Cranio-caudal mammogram of the right breast. 59-year-old patient.
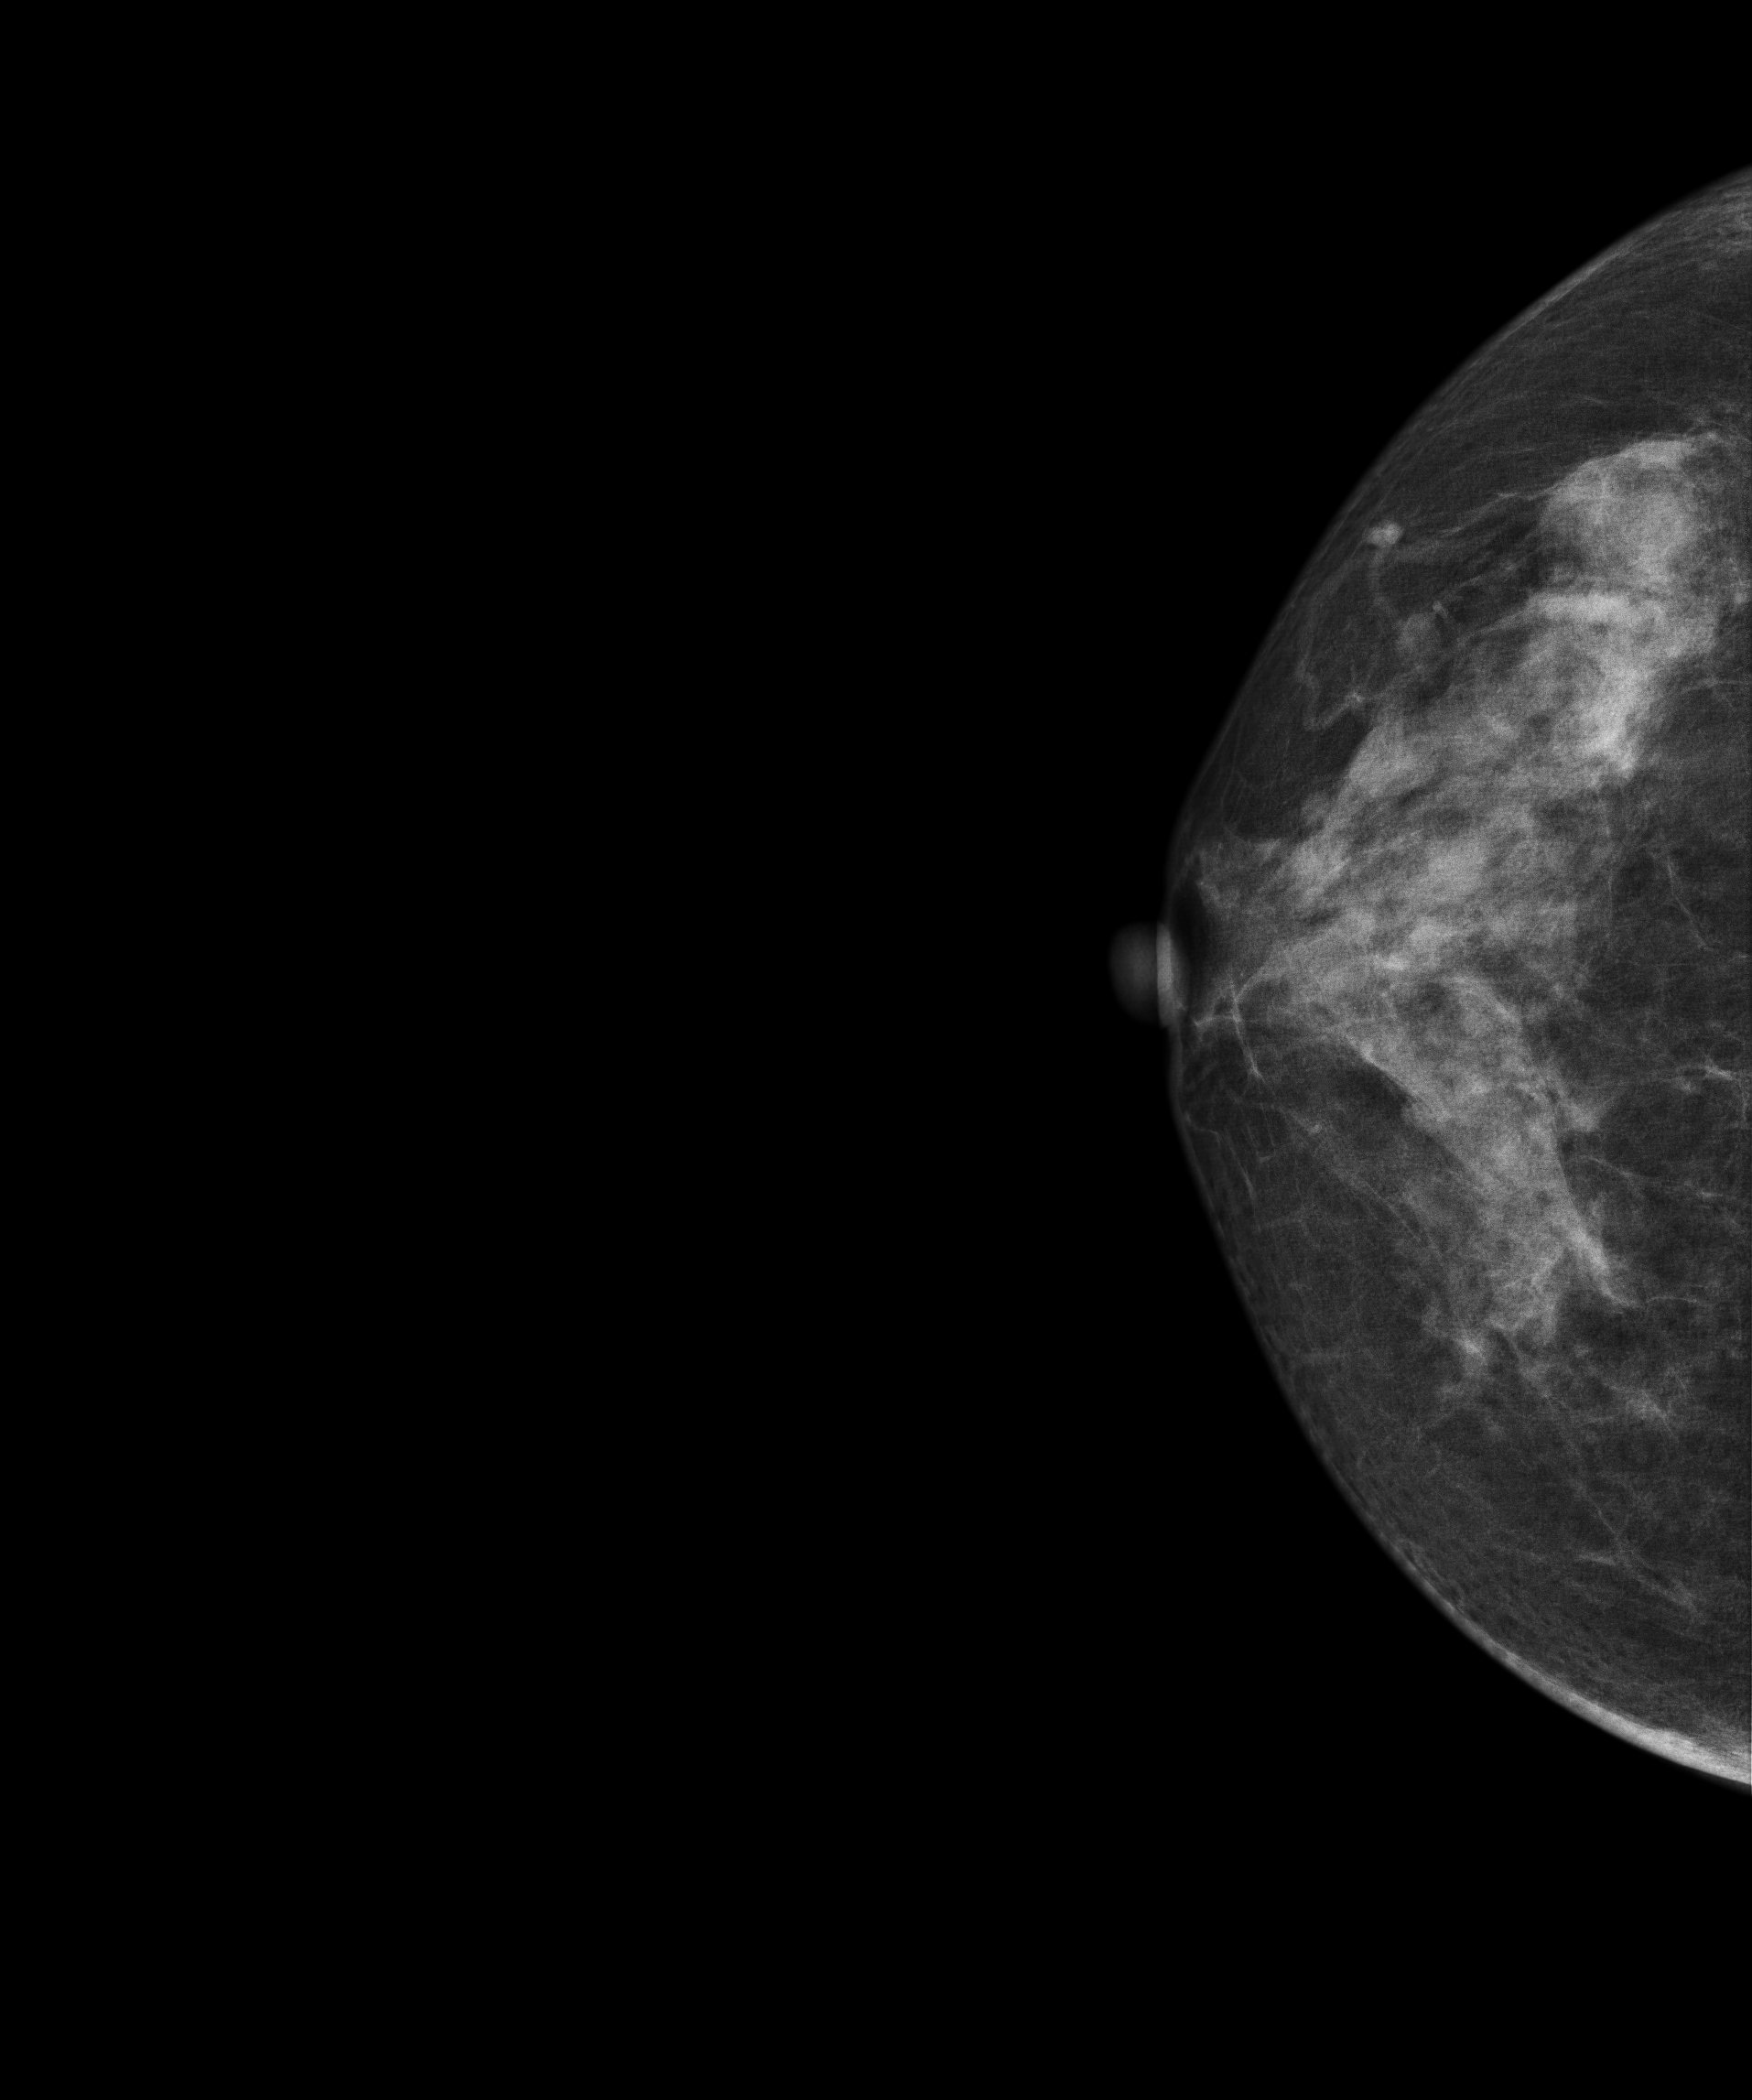
Contralateral breast — no documented abnormality on this side.